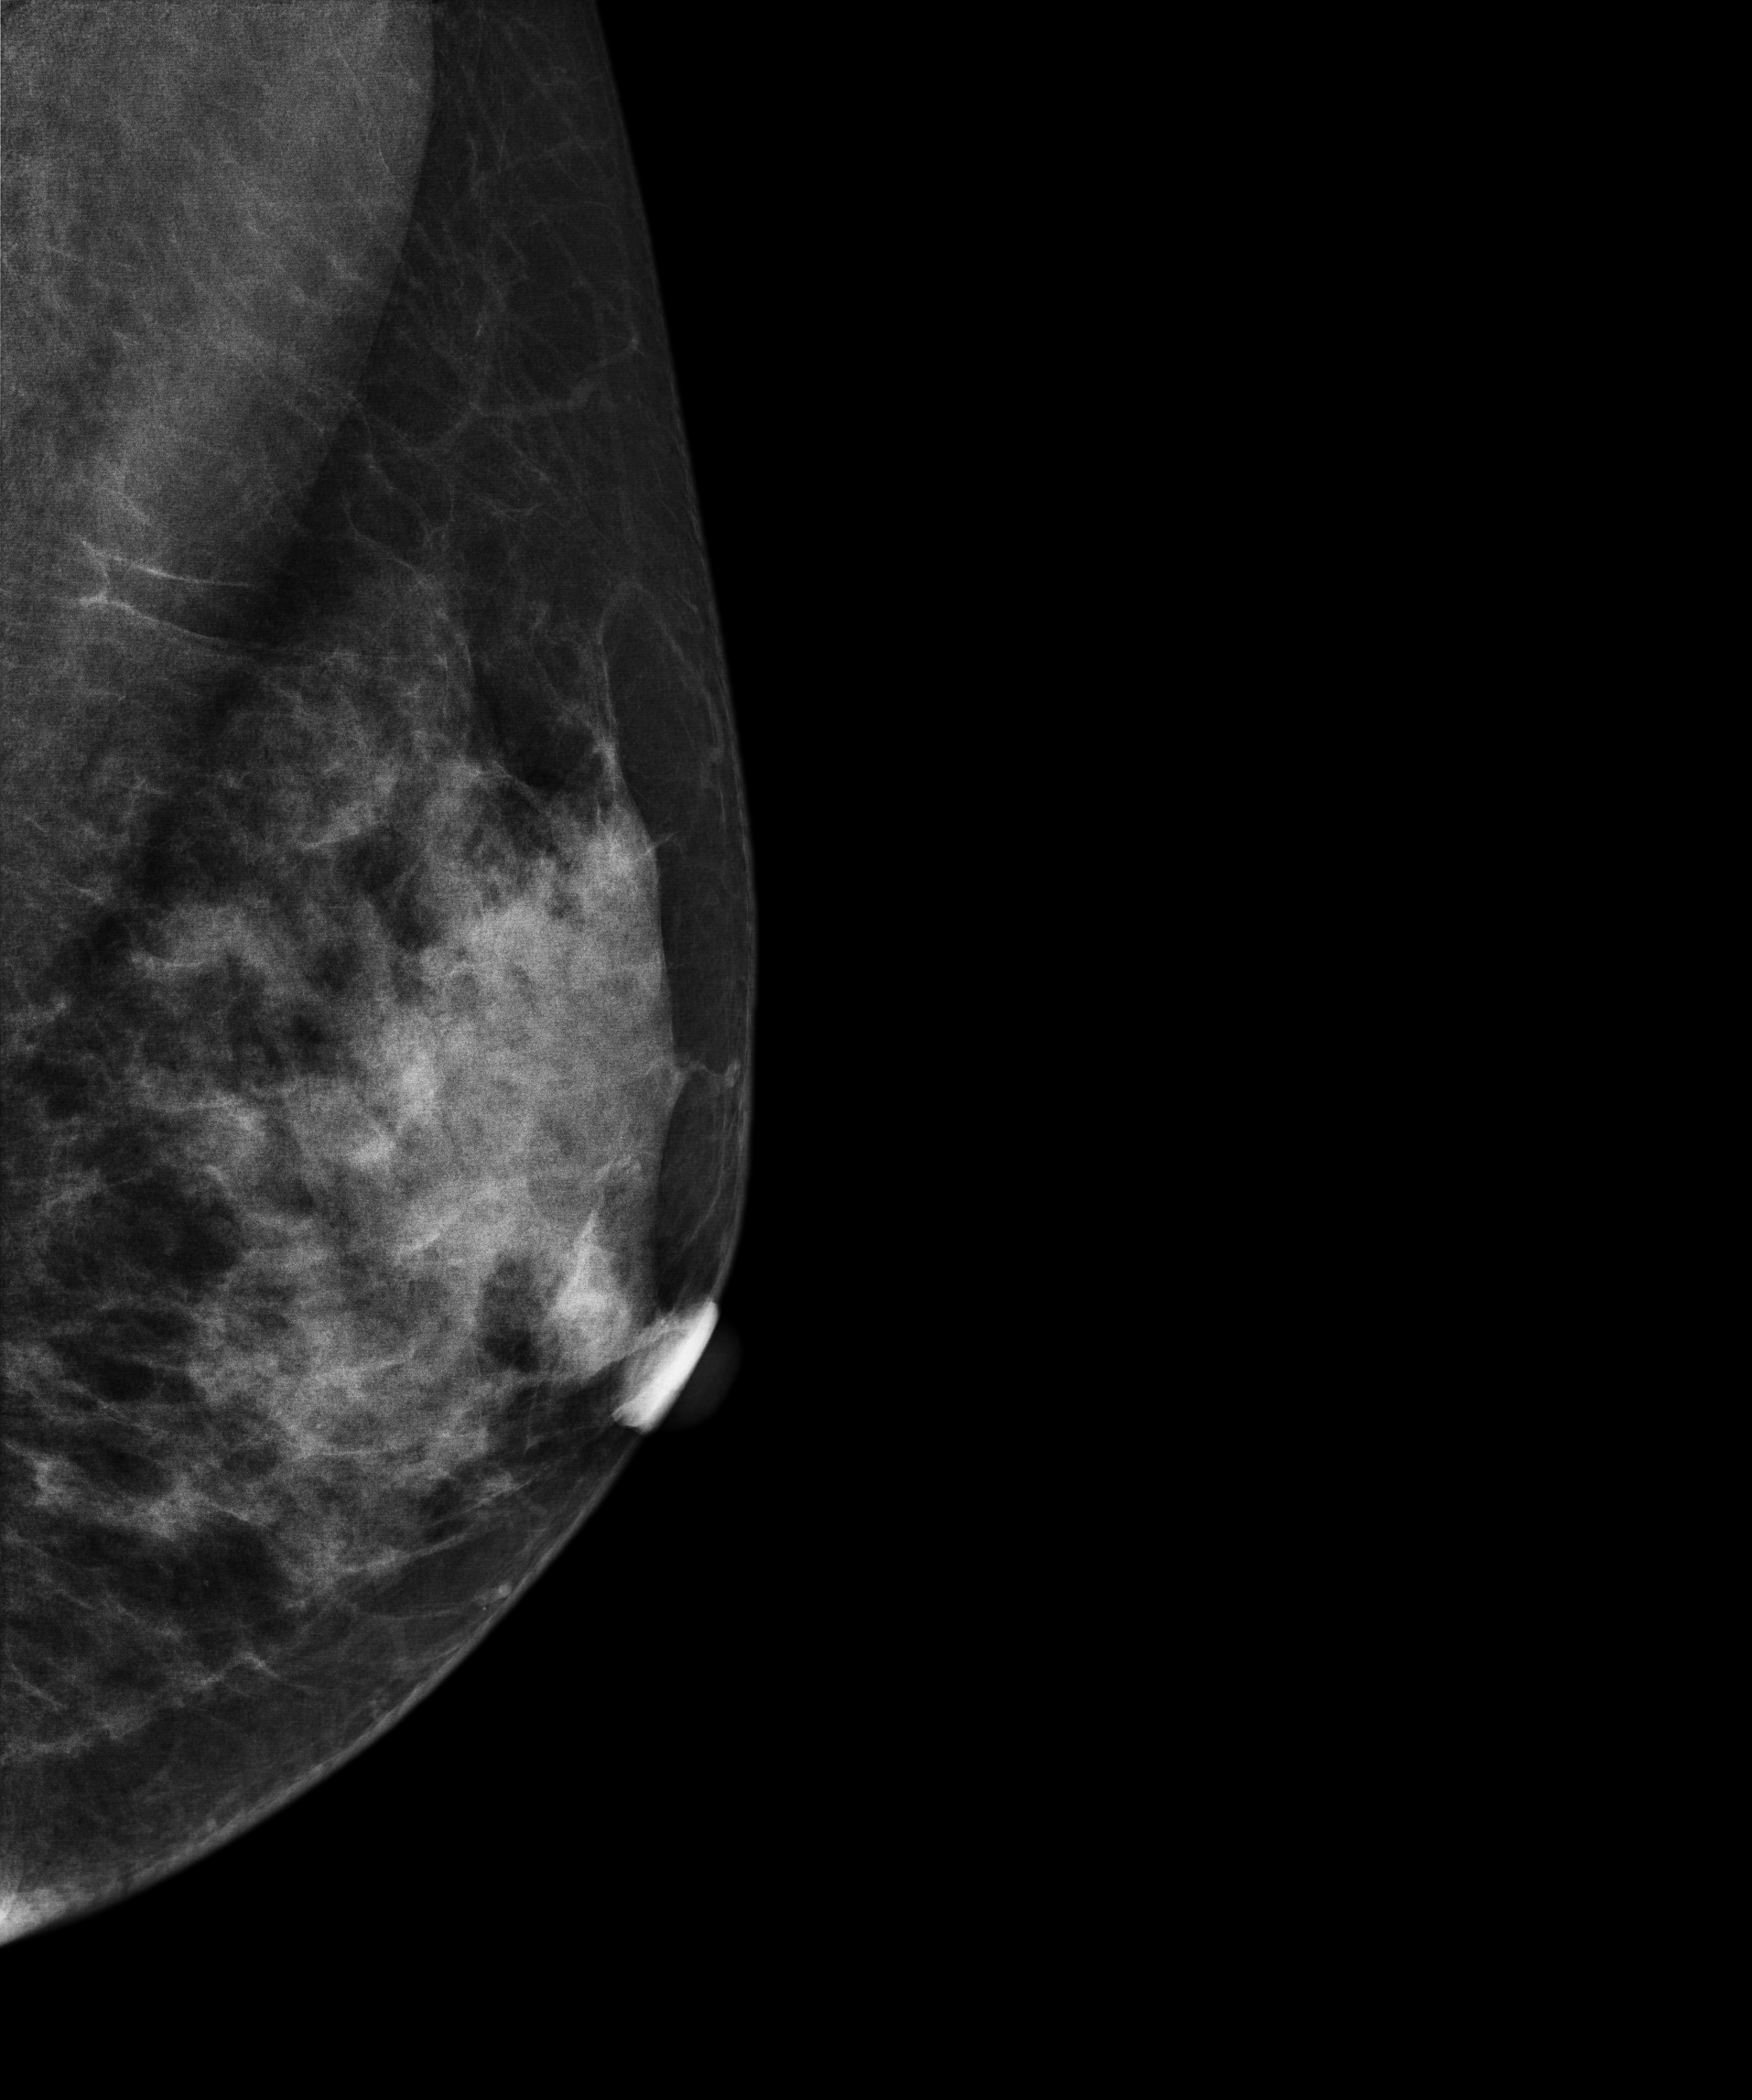
Digital mammography. Left breast, medio-lateral oblique projection. 37 y/o patient.
Contralateral breast — no documented abnormality on this side.